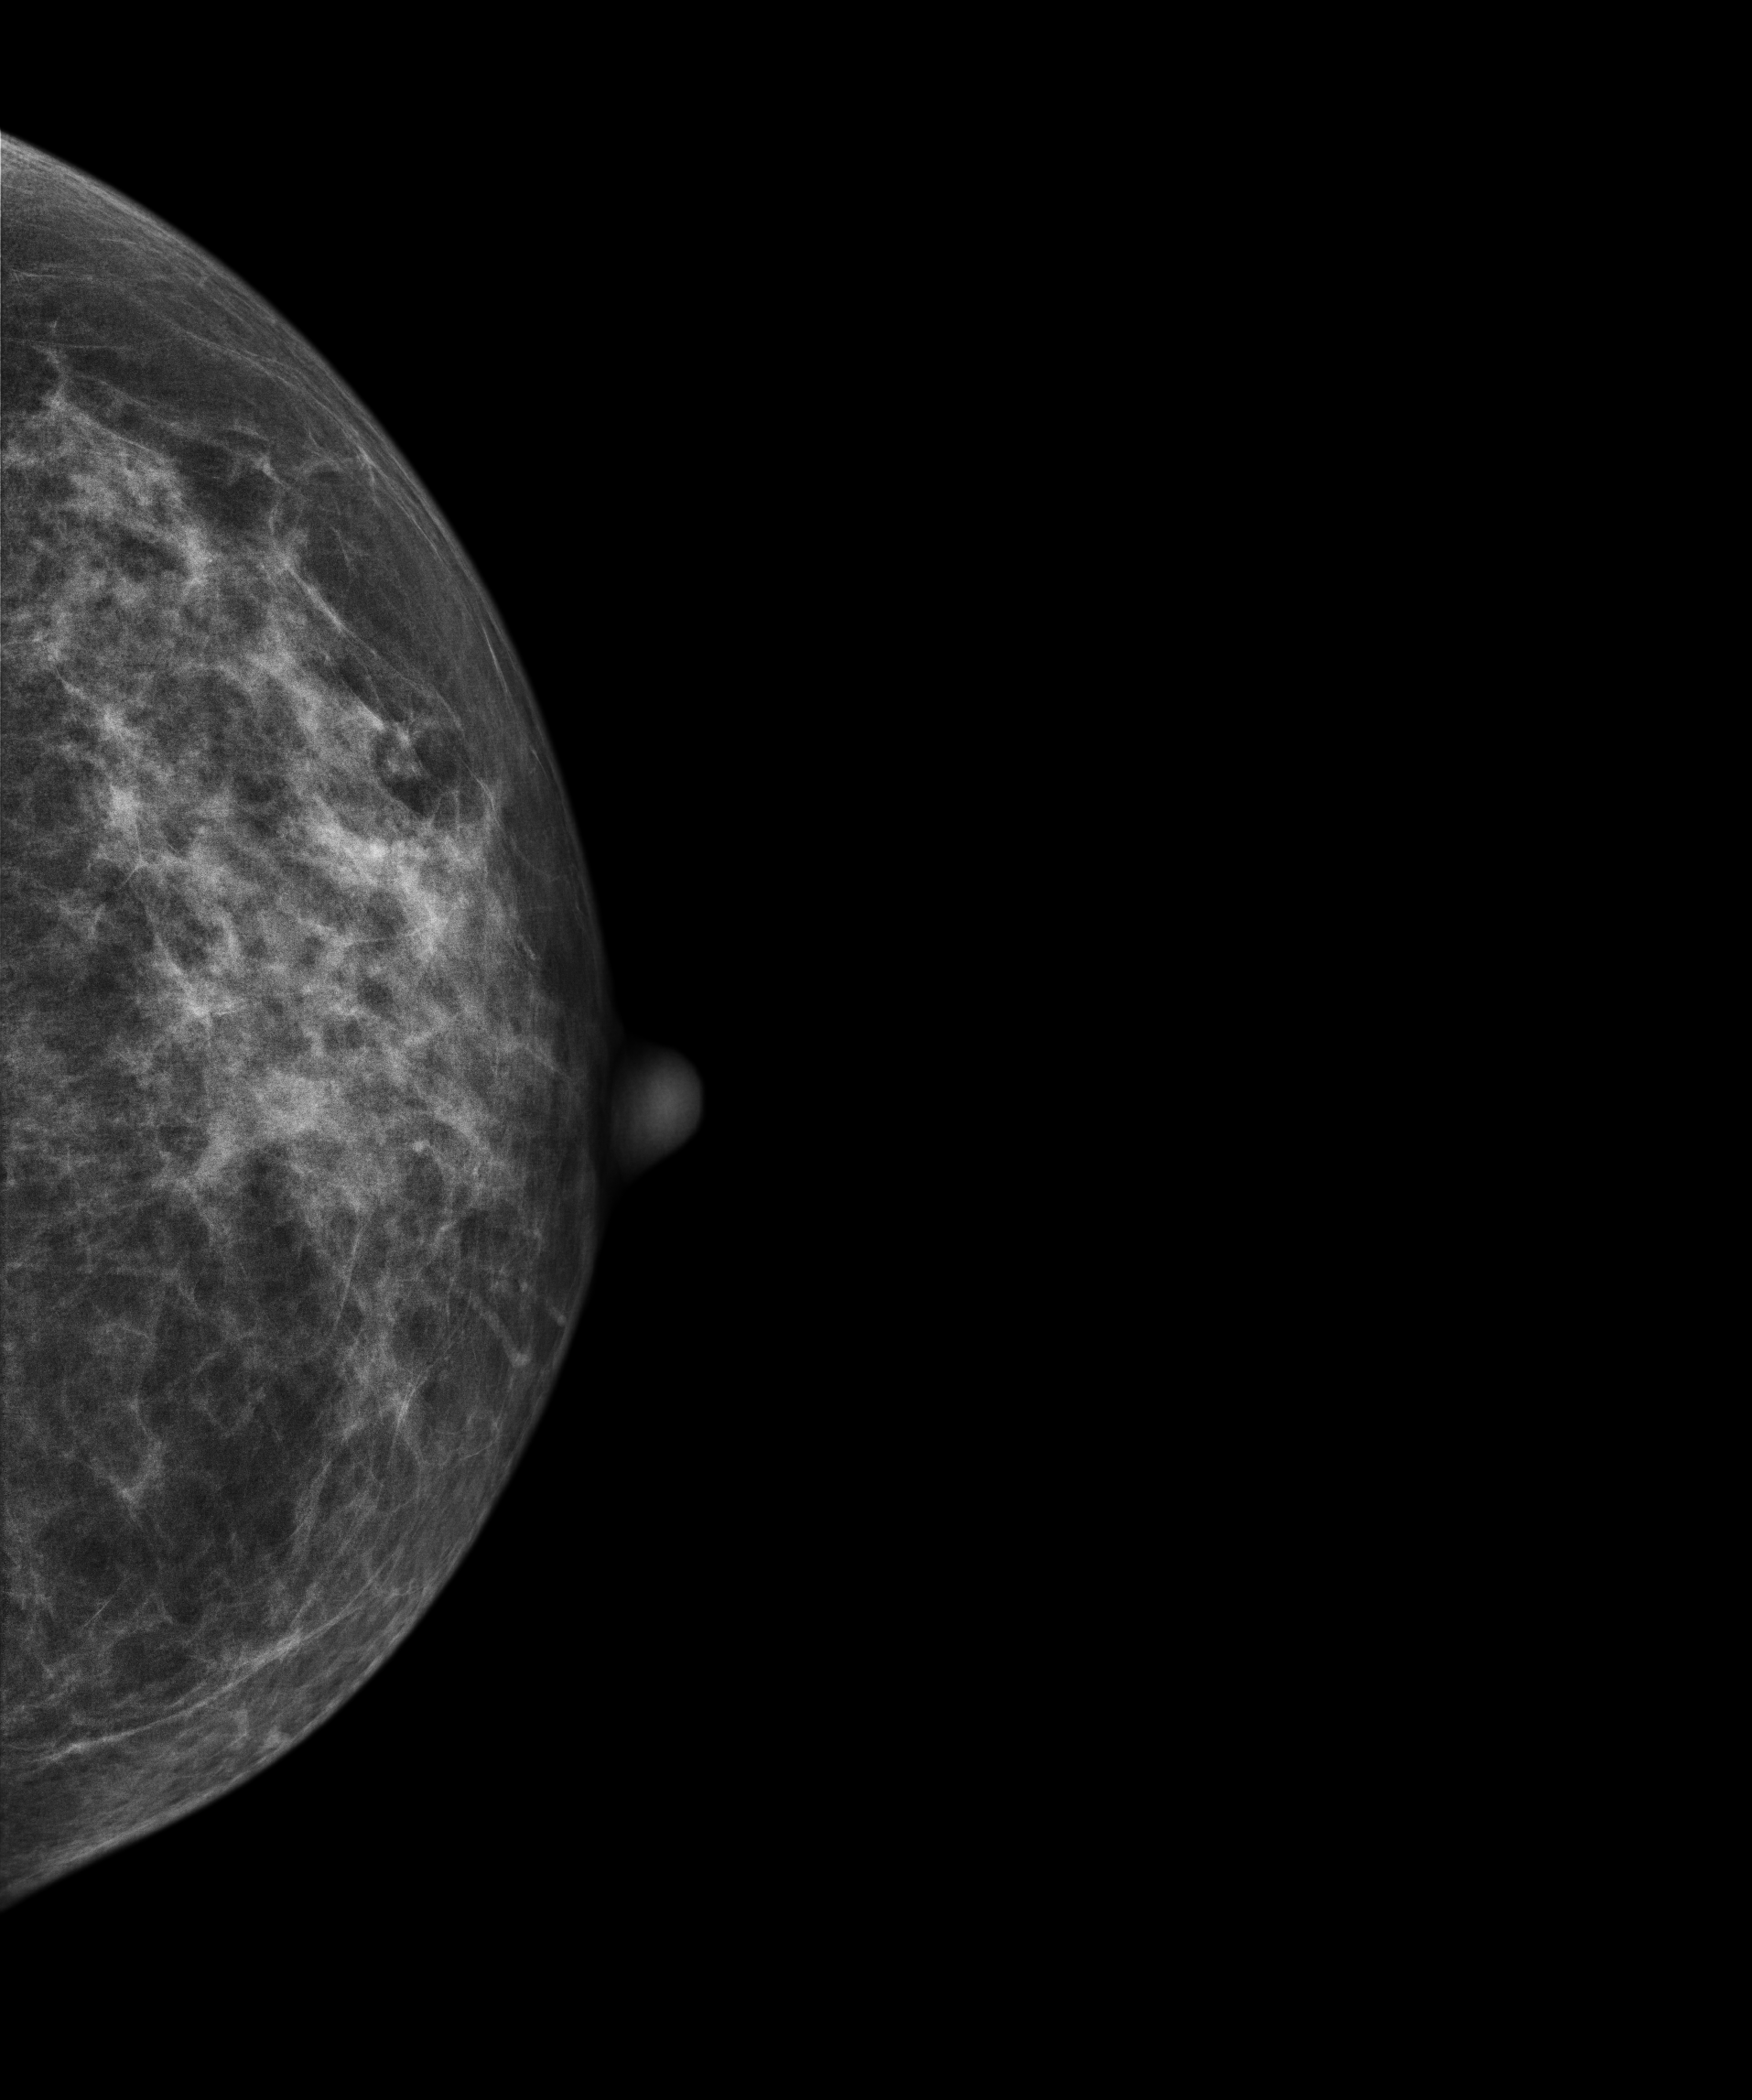
Digital mammography. Left breast, CC projection. 58 y/o patient.
Contralateral breast — no documented abnormality on this side.